Mammogram — left MLO. Patient age 48.
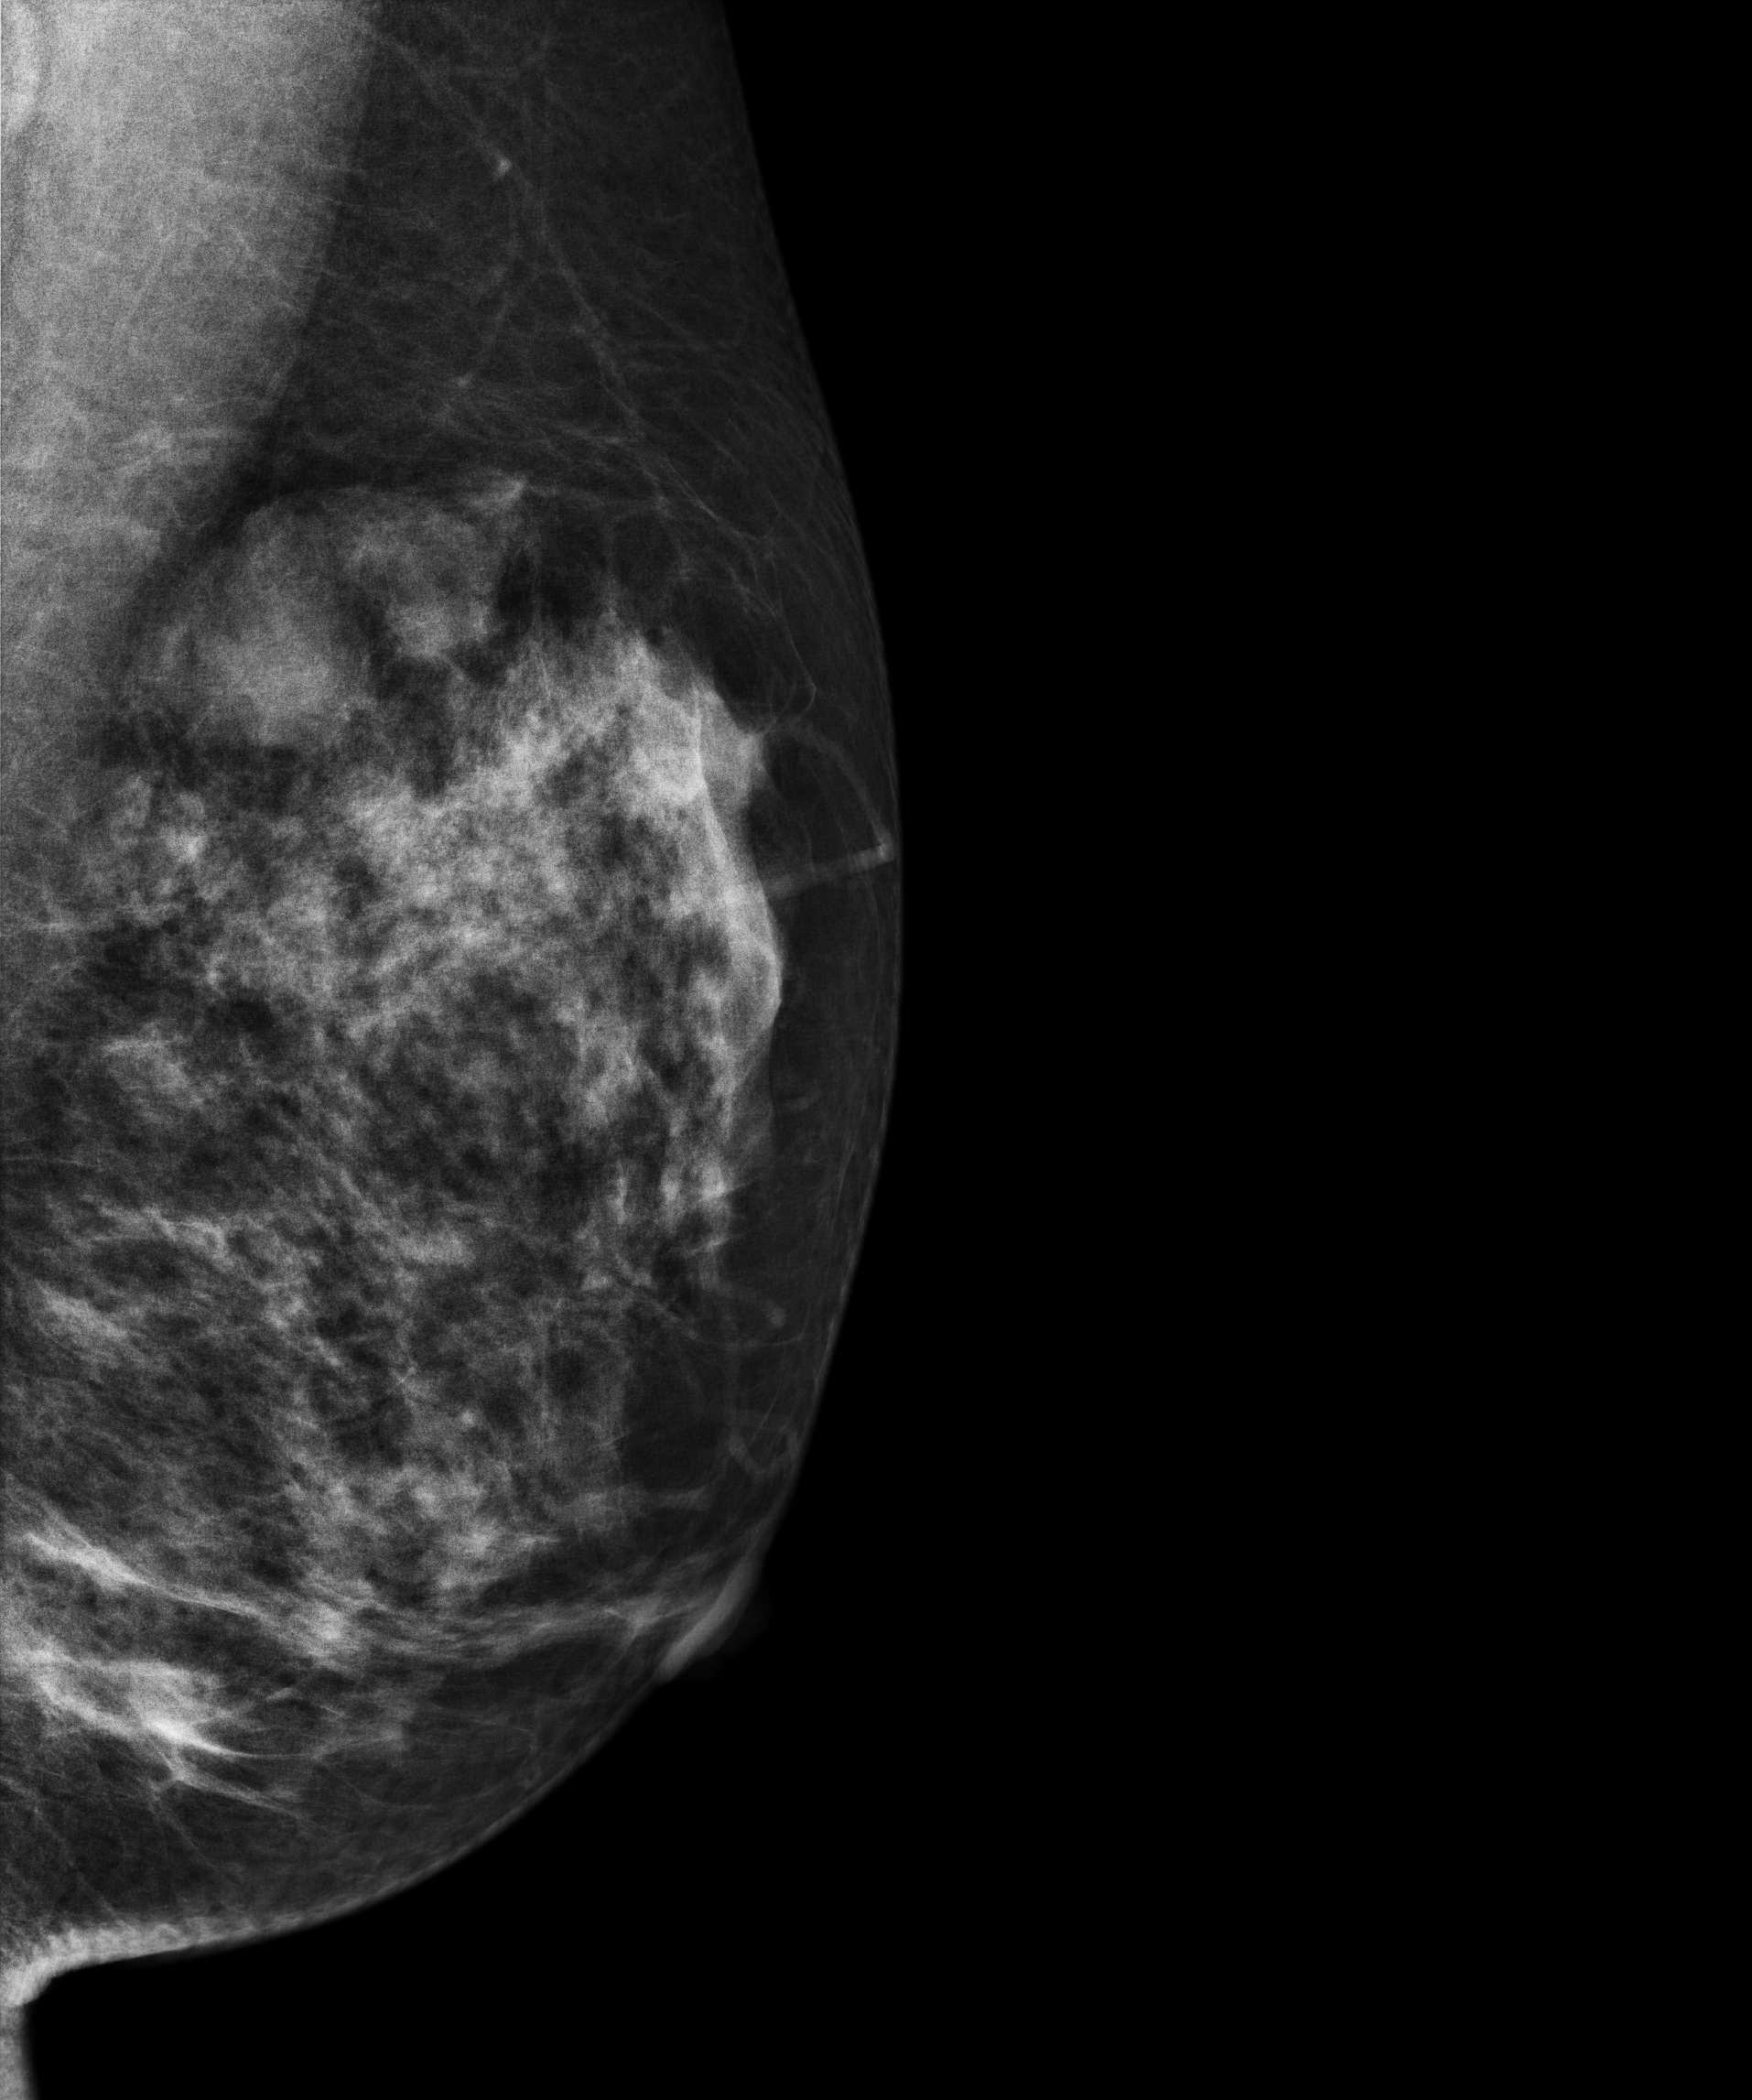
This breast has a mass, biopsy-confirmed benign.